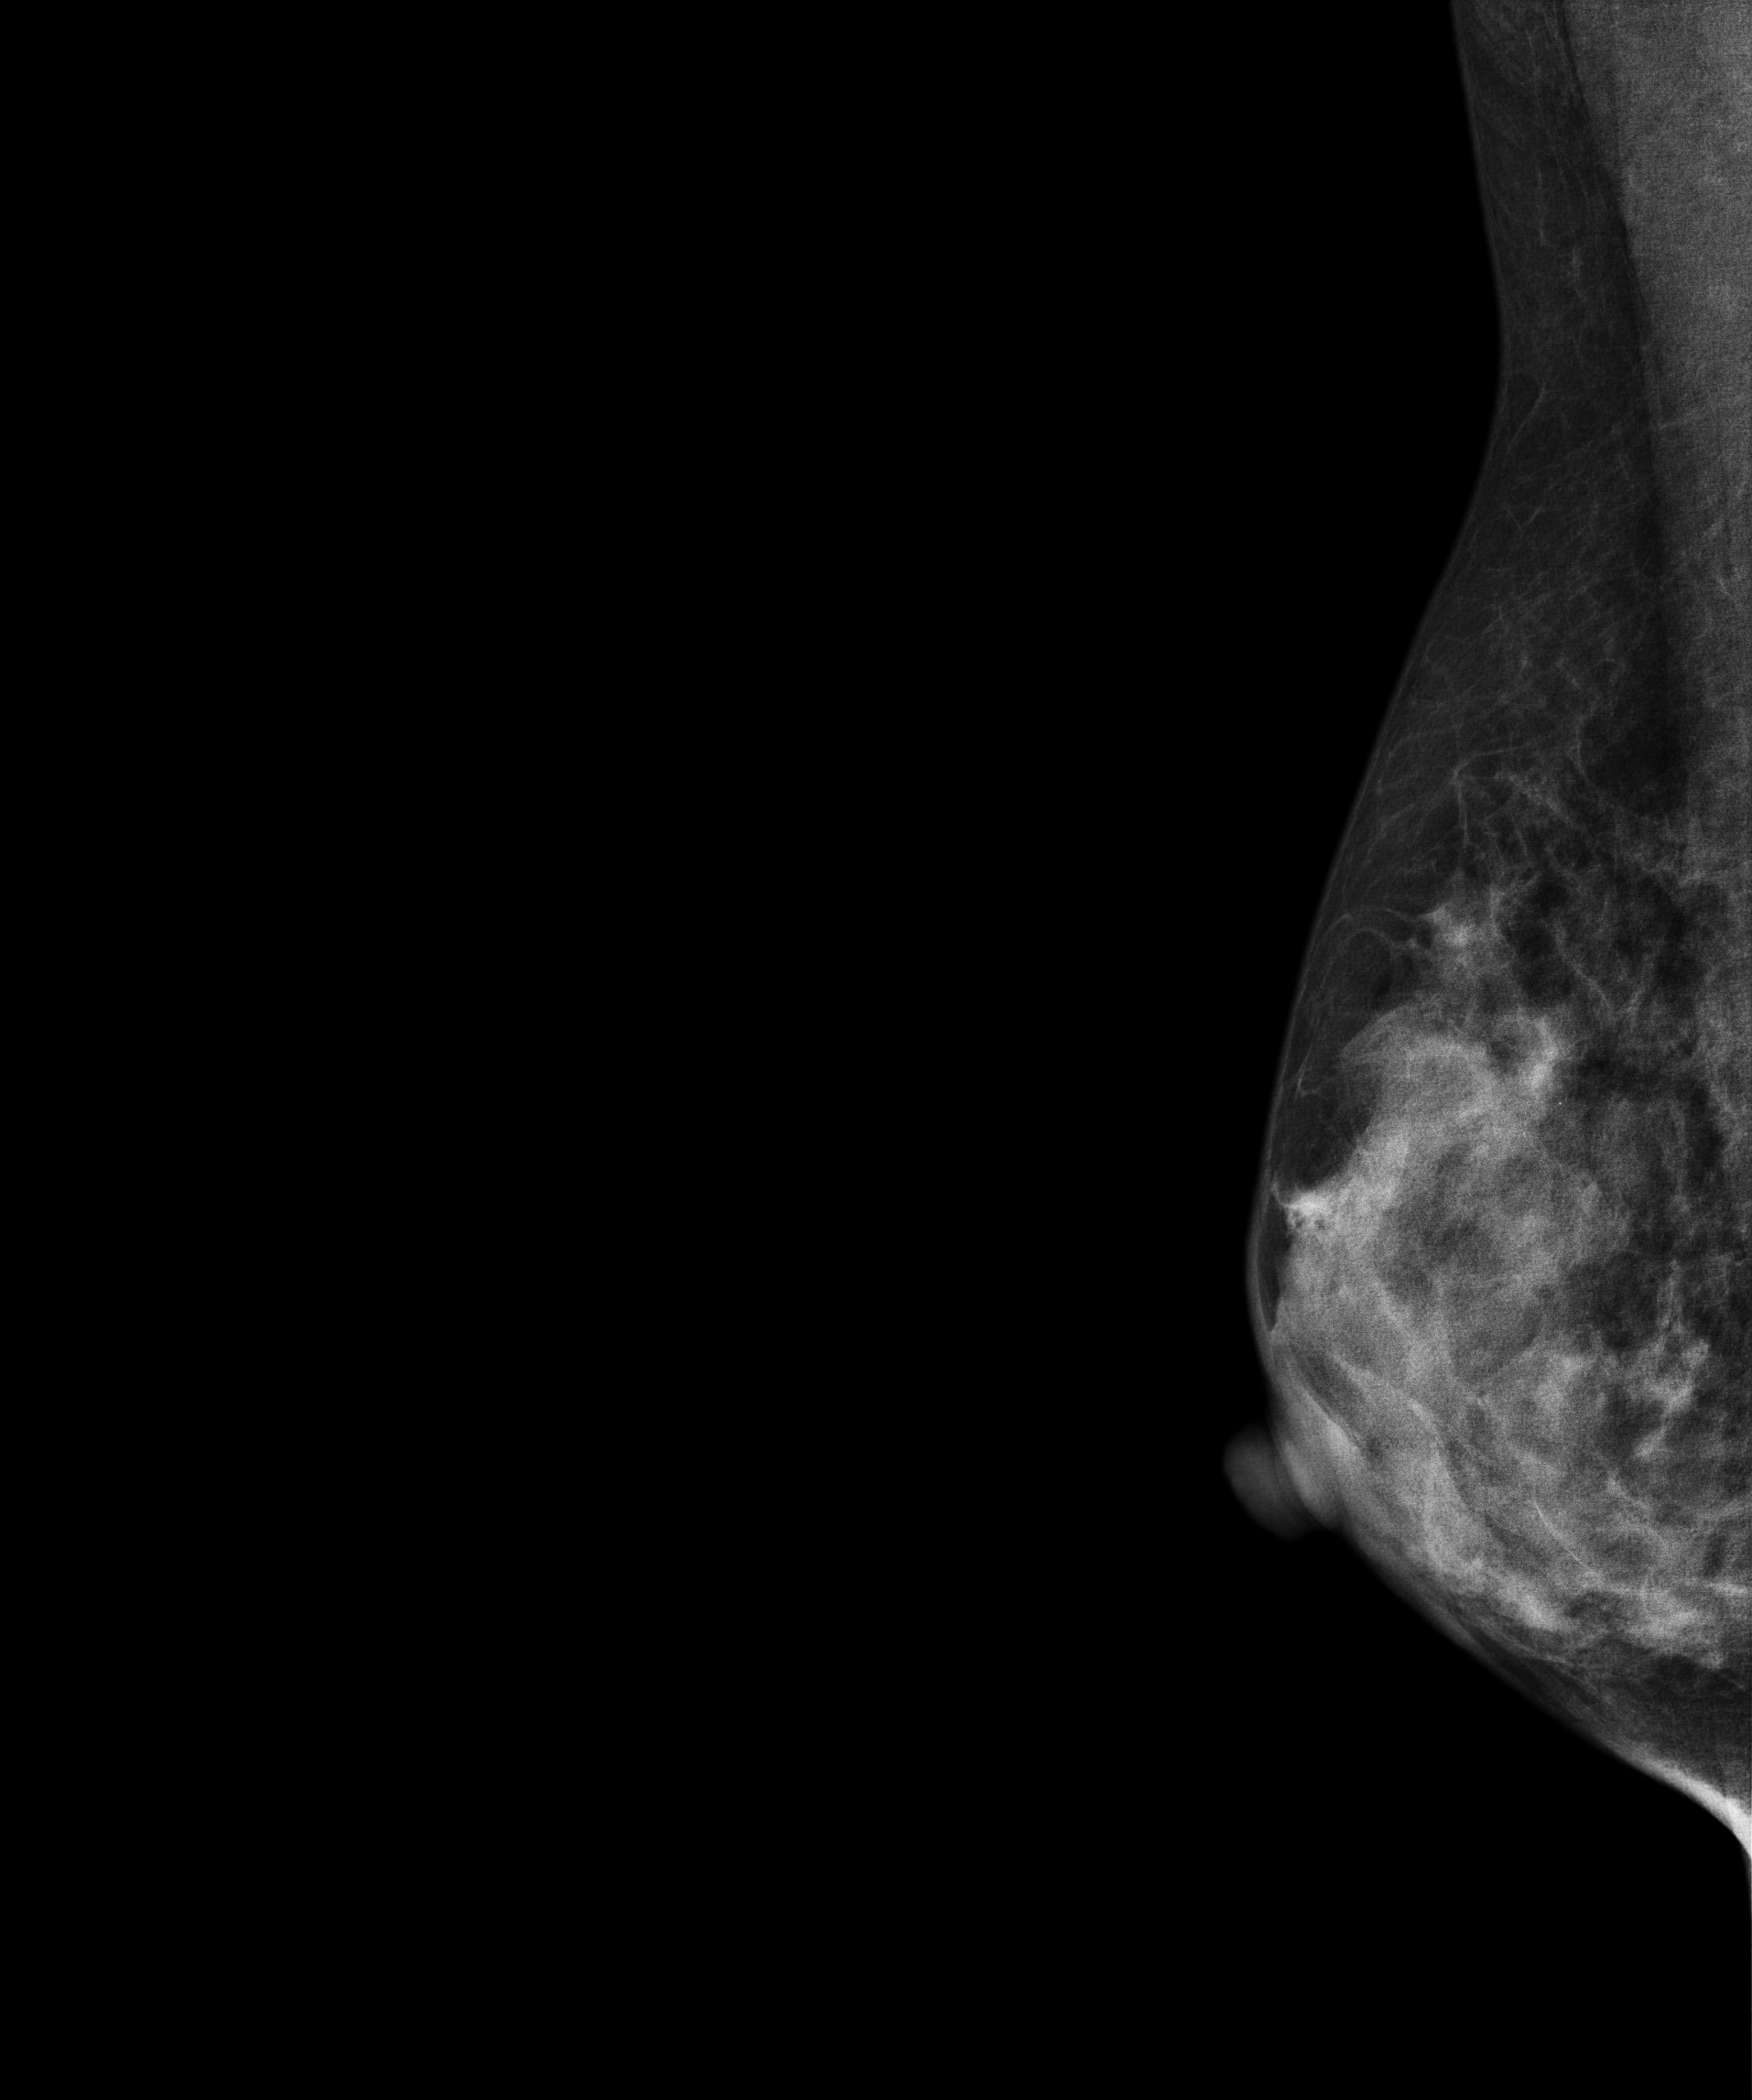
Digital mammography. Right breast, medio-lateral oblique projection. 50 y/o patient.
Contralateral breast — no documented abnormality on this side.